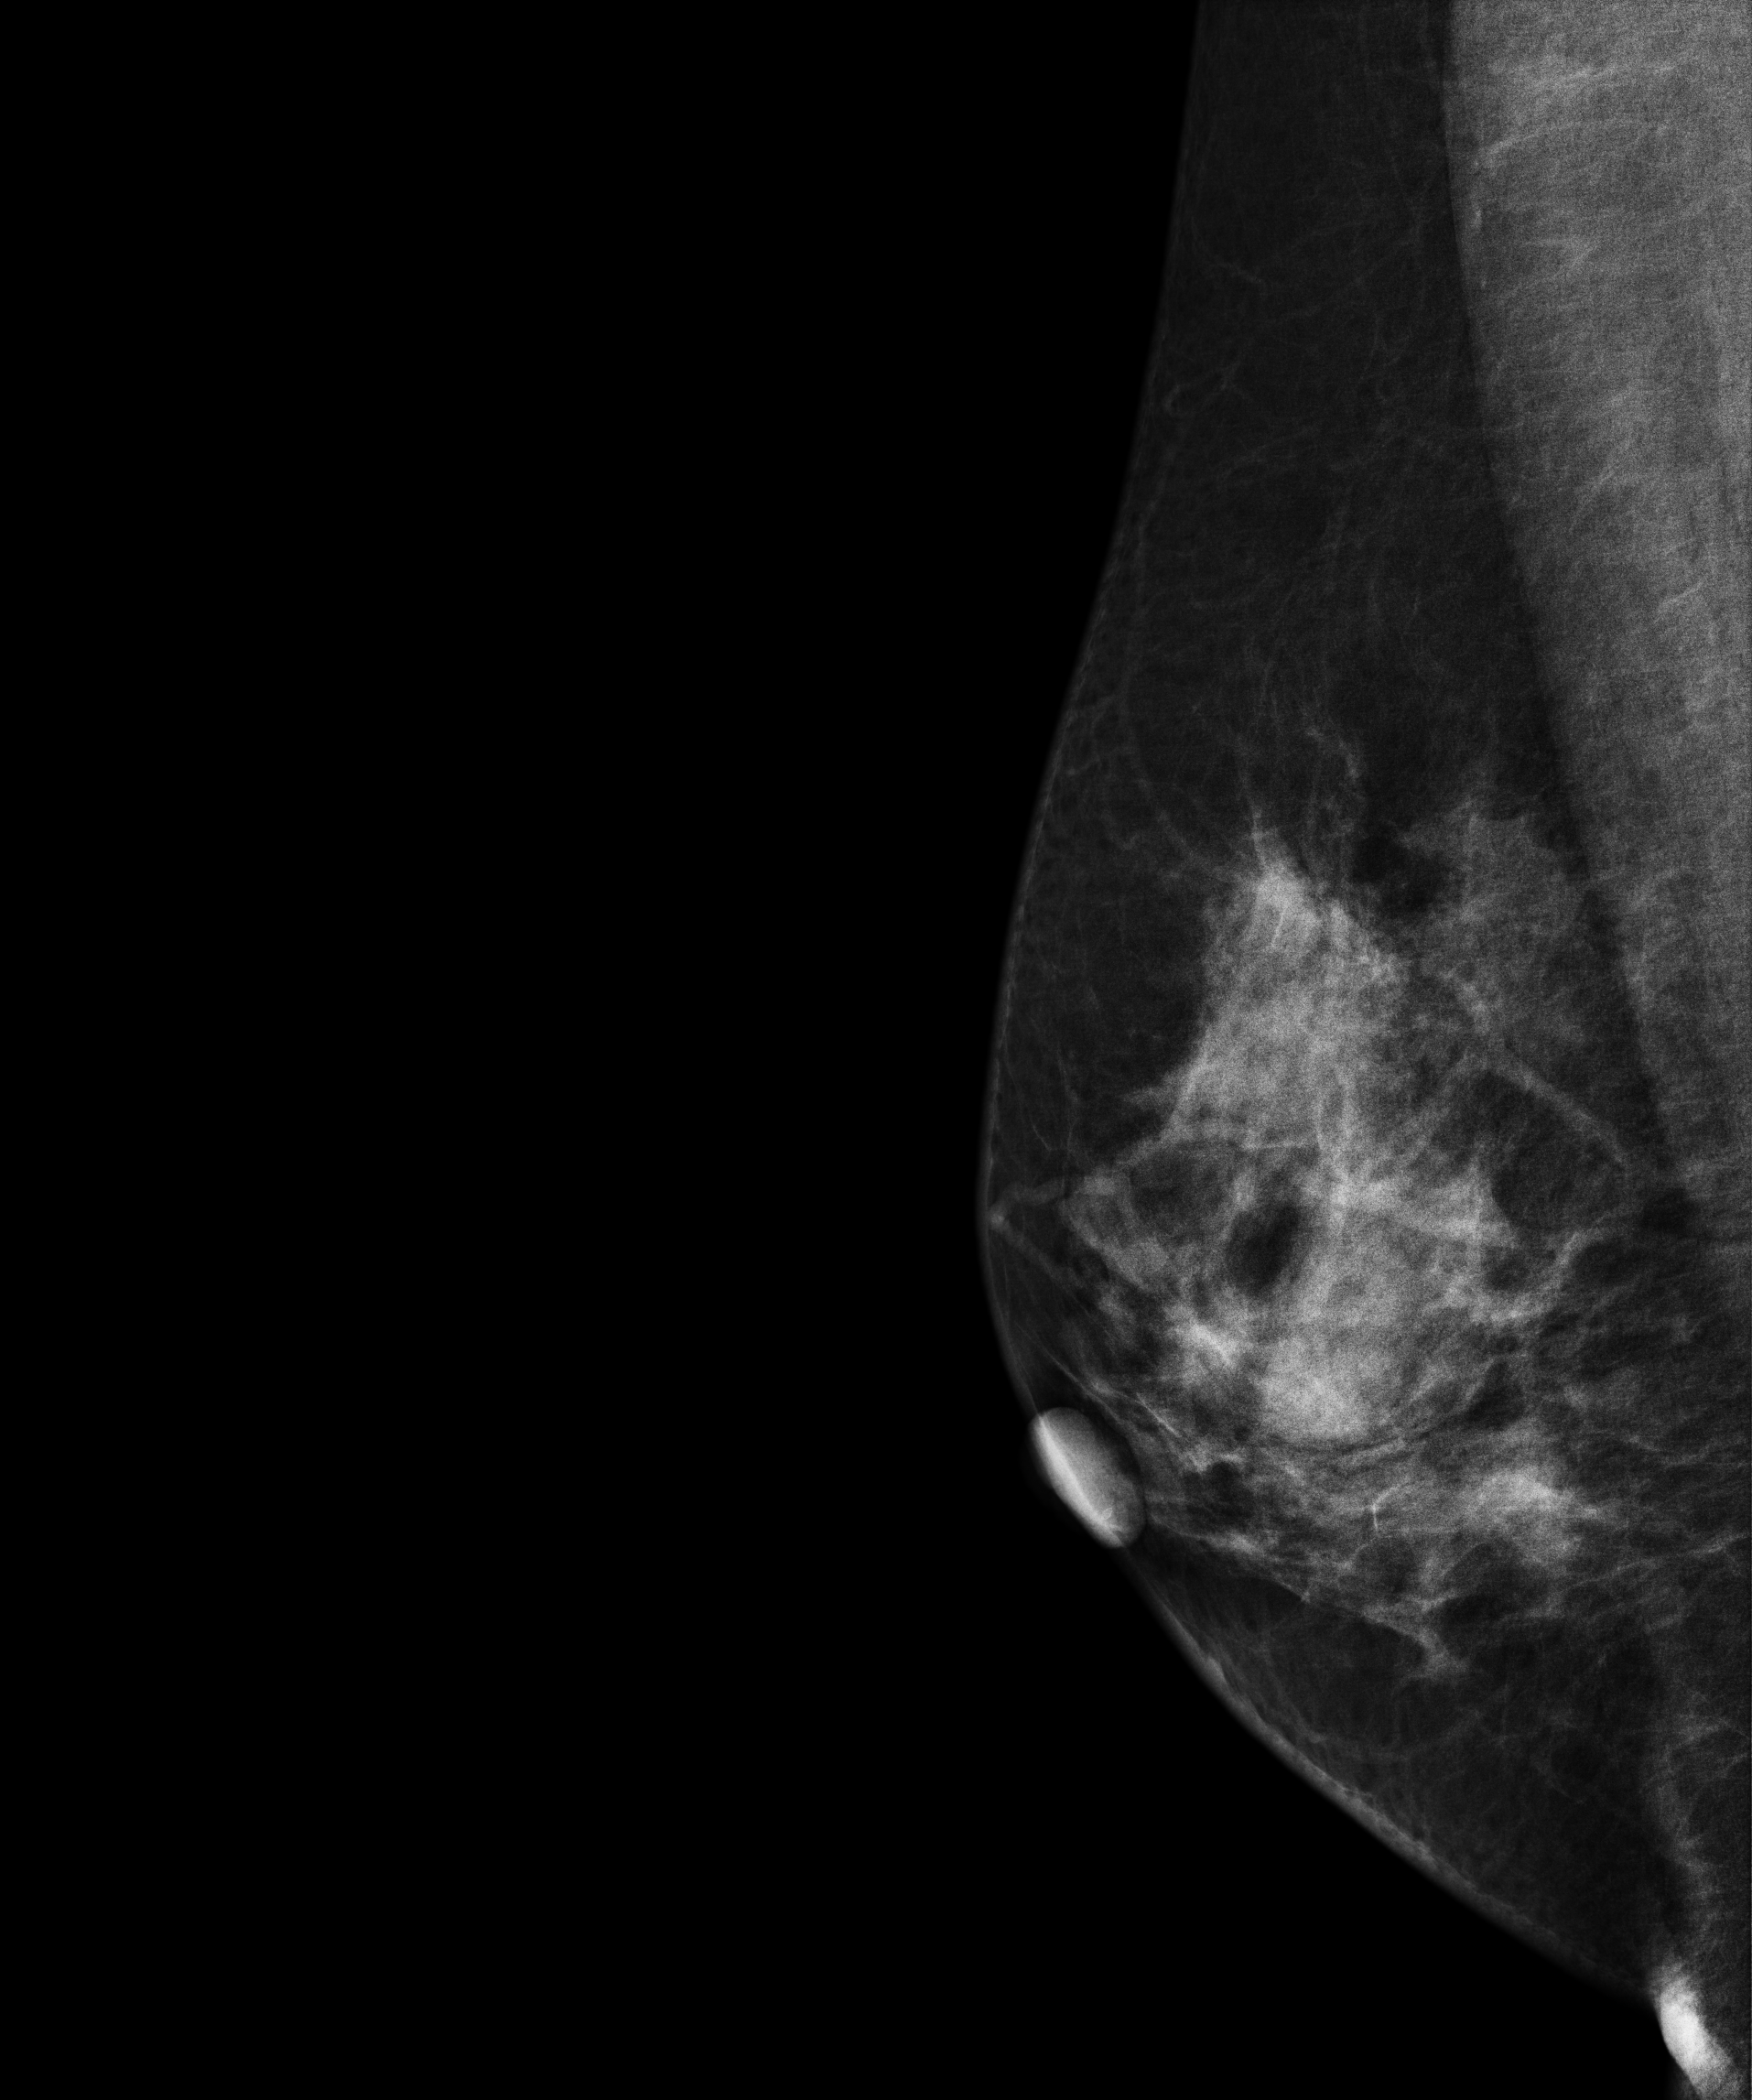
Right-breast mammogram, medio-lateral oblique. Patient age 39.
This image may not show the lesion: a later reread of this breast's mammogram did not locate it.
This breast has a mass, pathology-confirmed benign.